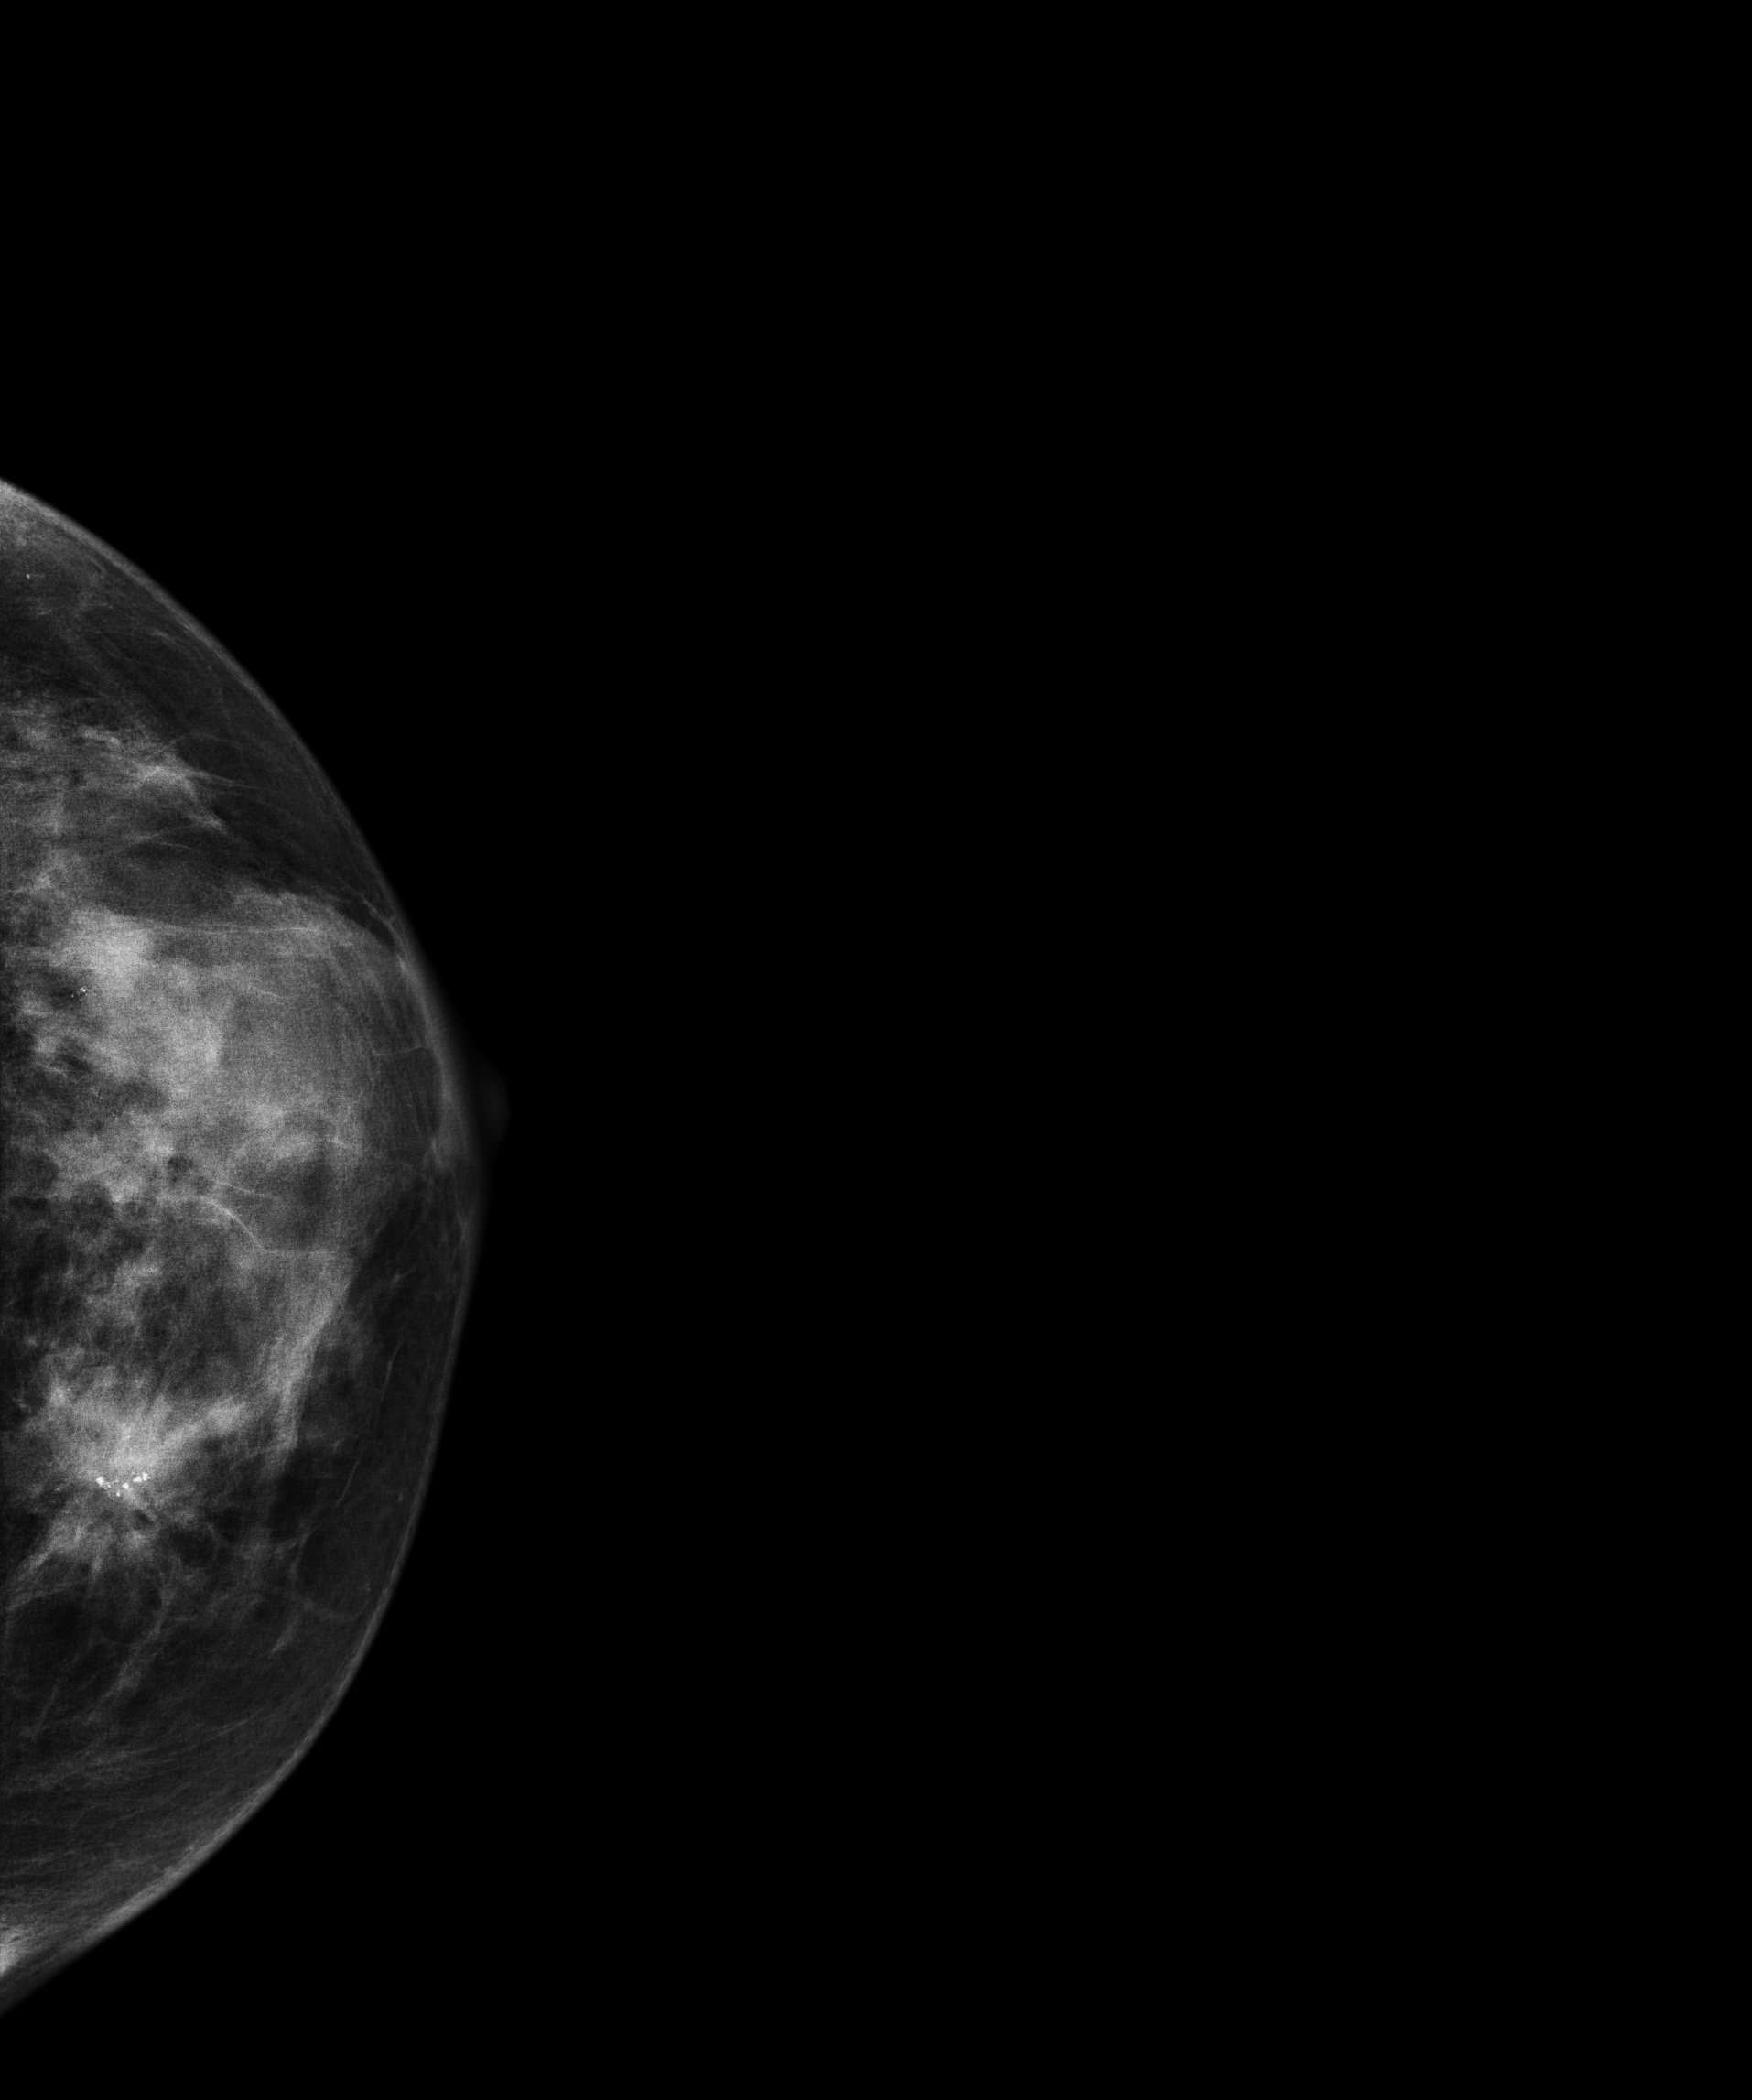
Digital mammography. Left breast, cranio-caudal projection. Patient age 57.
This breast has a mass and calcifications, pathology-confirmed malignant. Molecular subtype: luminal A.